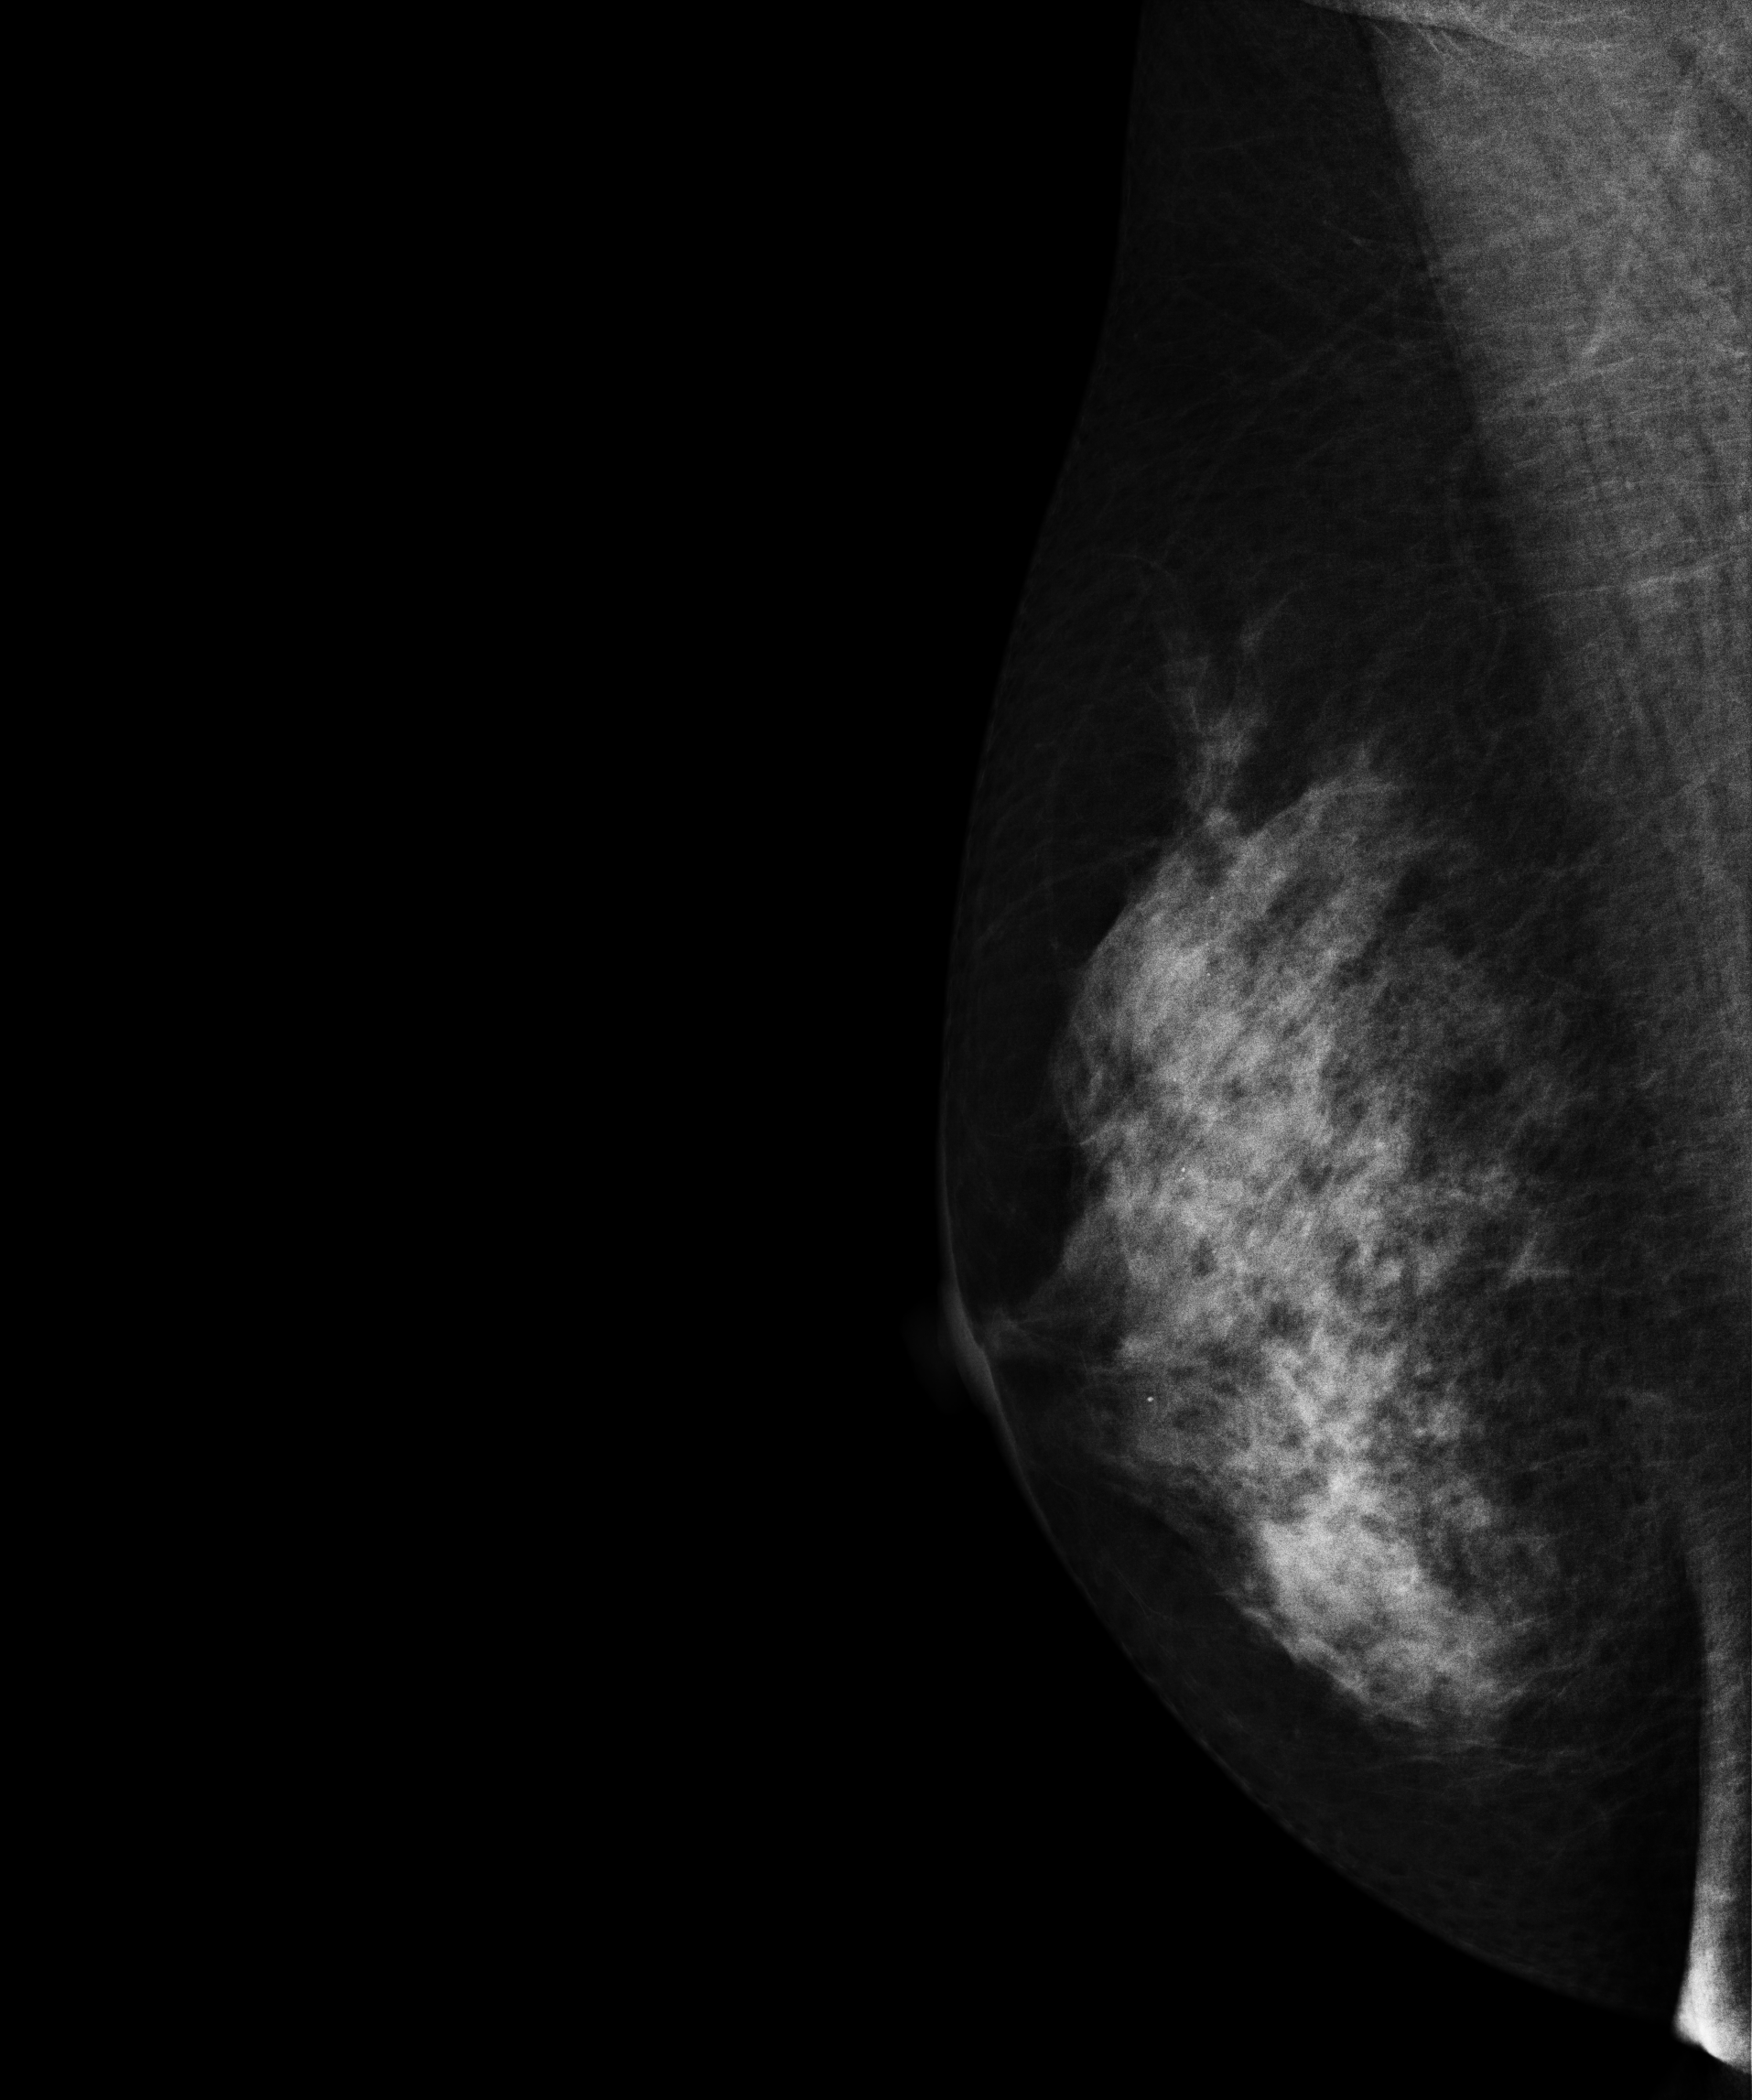
Mammogram, right breast, medio-lateral oblique view. Patient age 56.
Contralateral breast — no documented abnormality on this side.